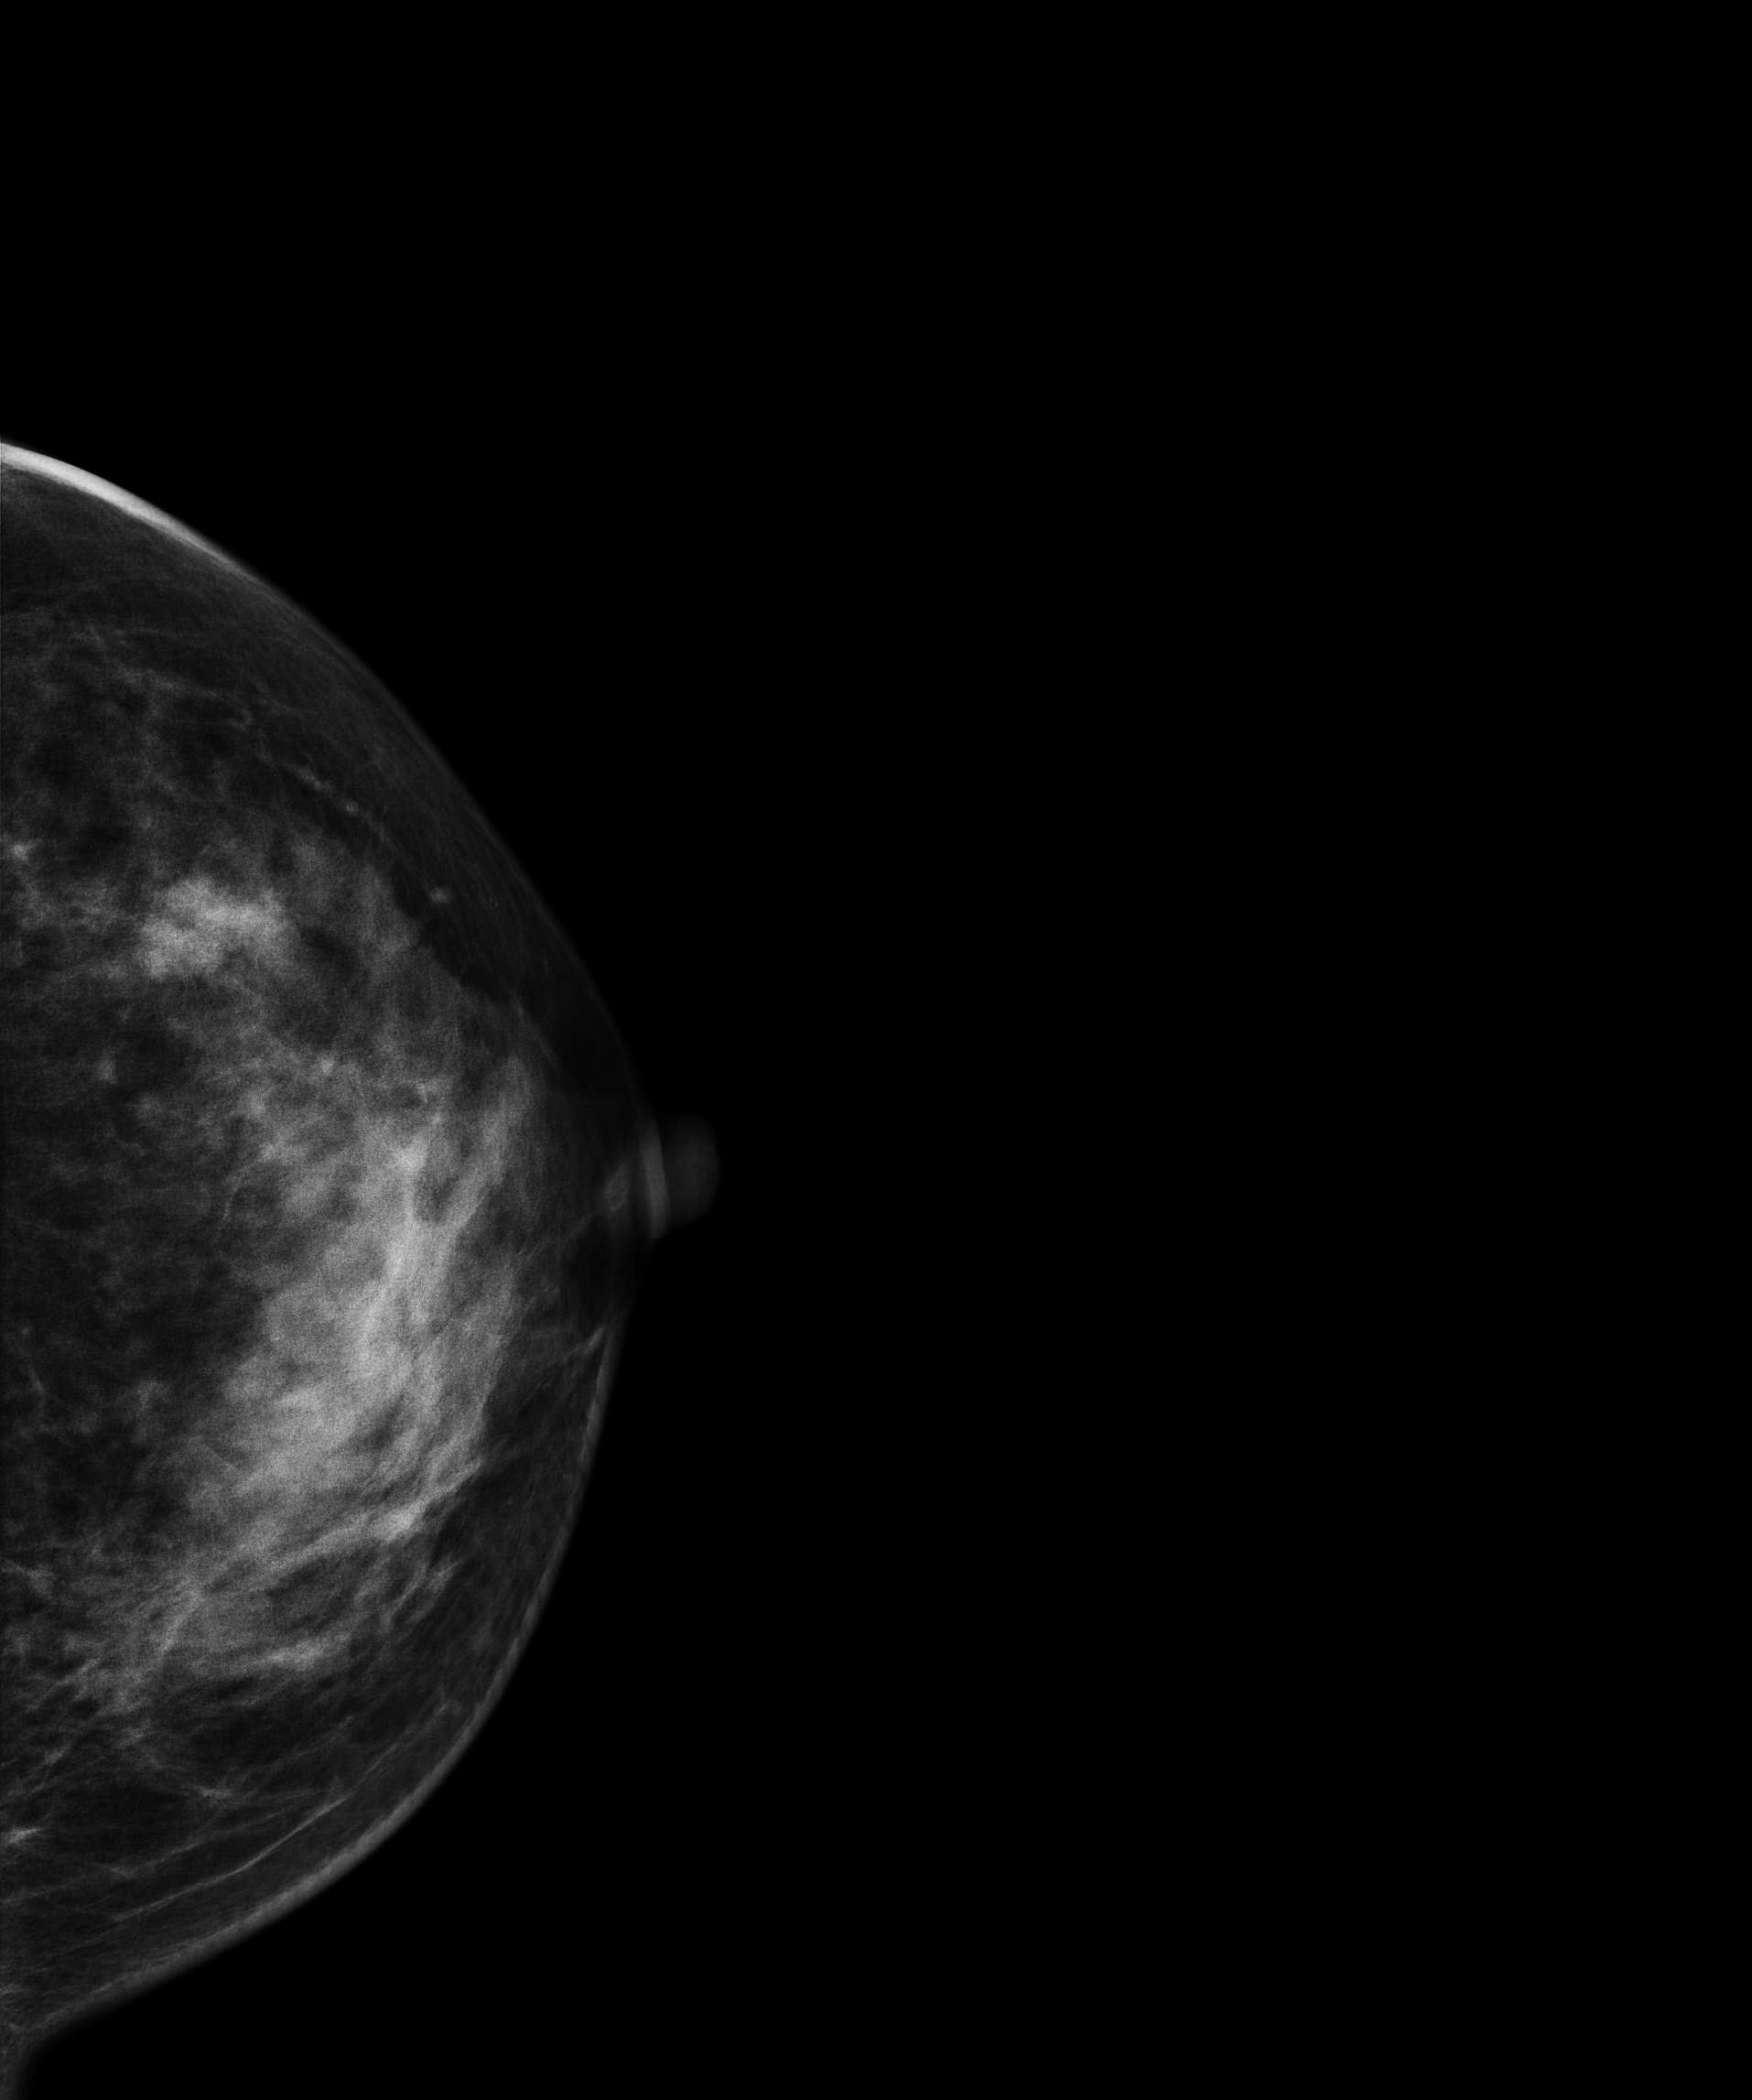
Digital mammography. Left breast, cranio-caudal projection. 38 y/o patient.
This breast has a mass, biopsy-proven malignant.